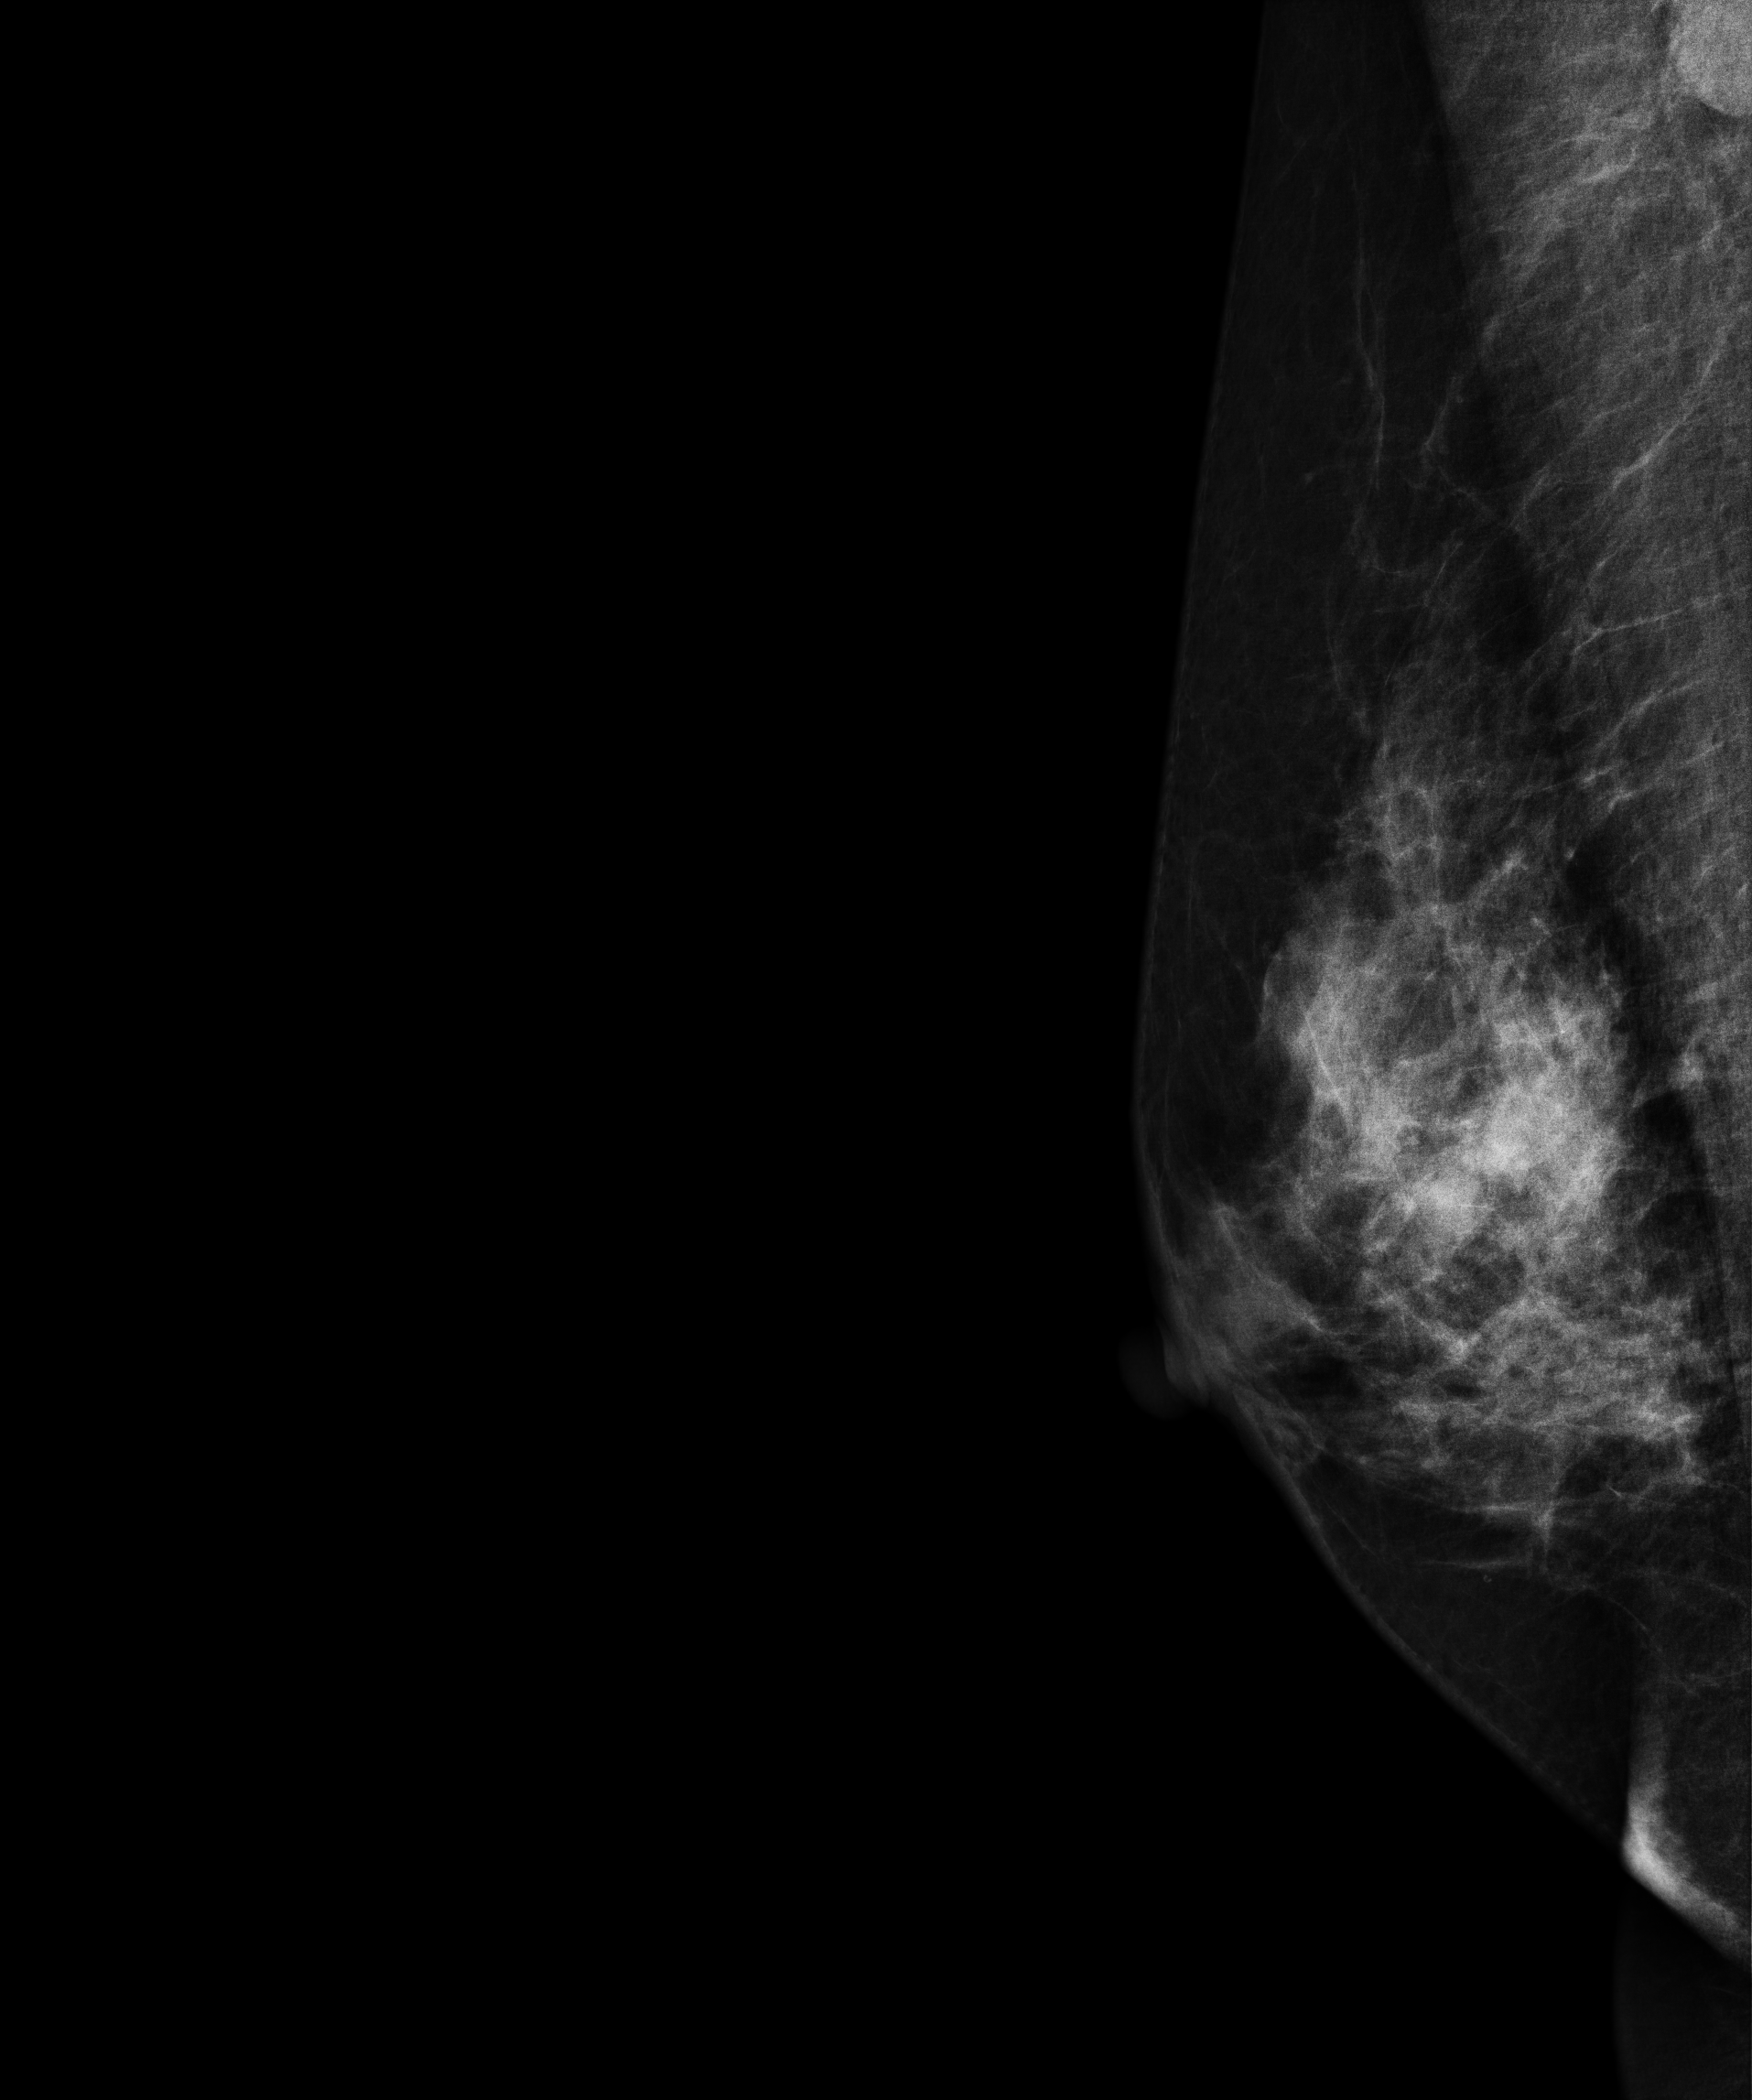
Right-breast mammogram, MLO. 54 y/o patient.
This breast has a mass, biopsy-proven malignant. Molecular subtype: luminal B.